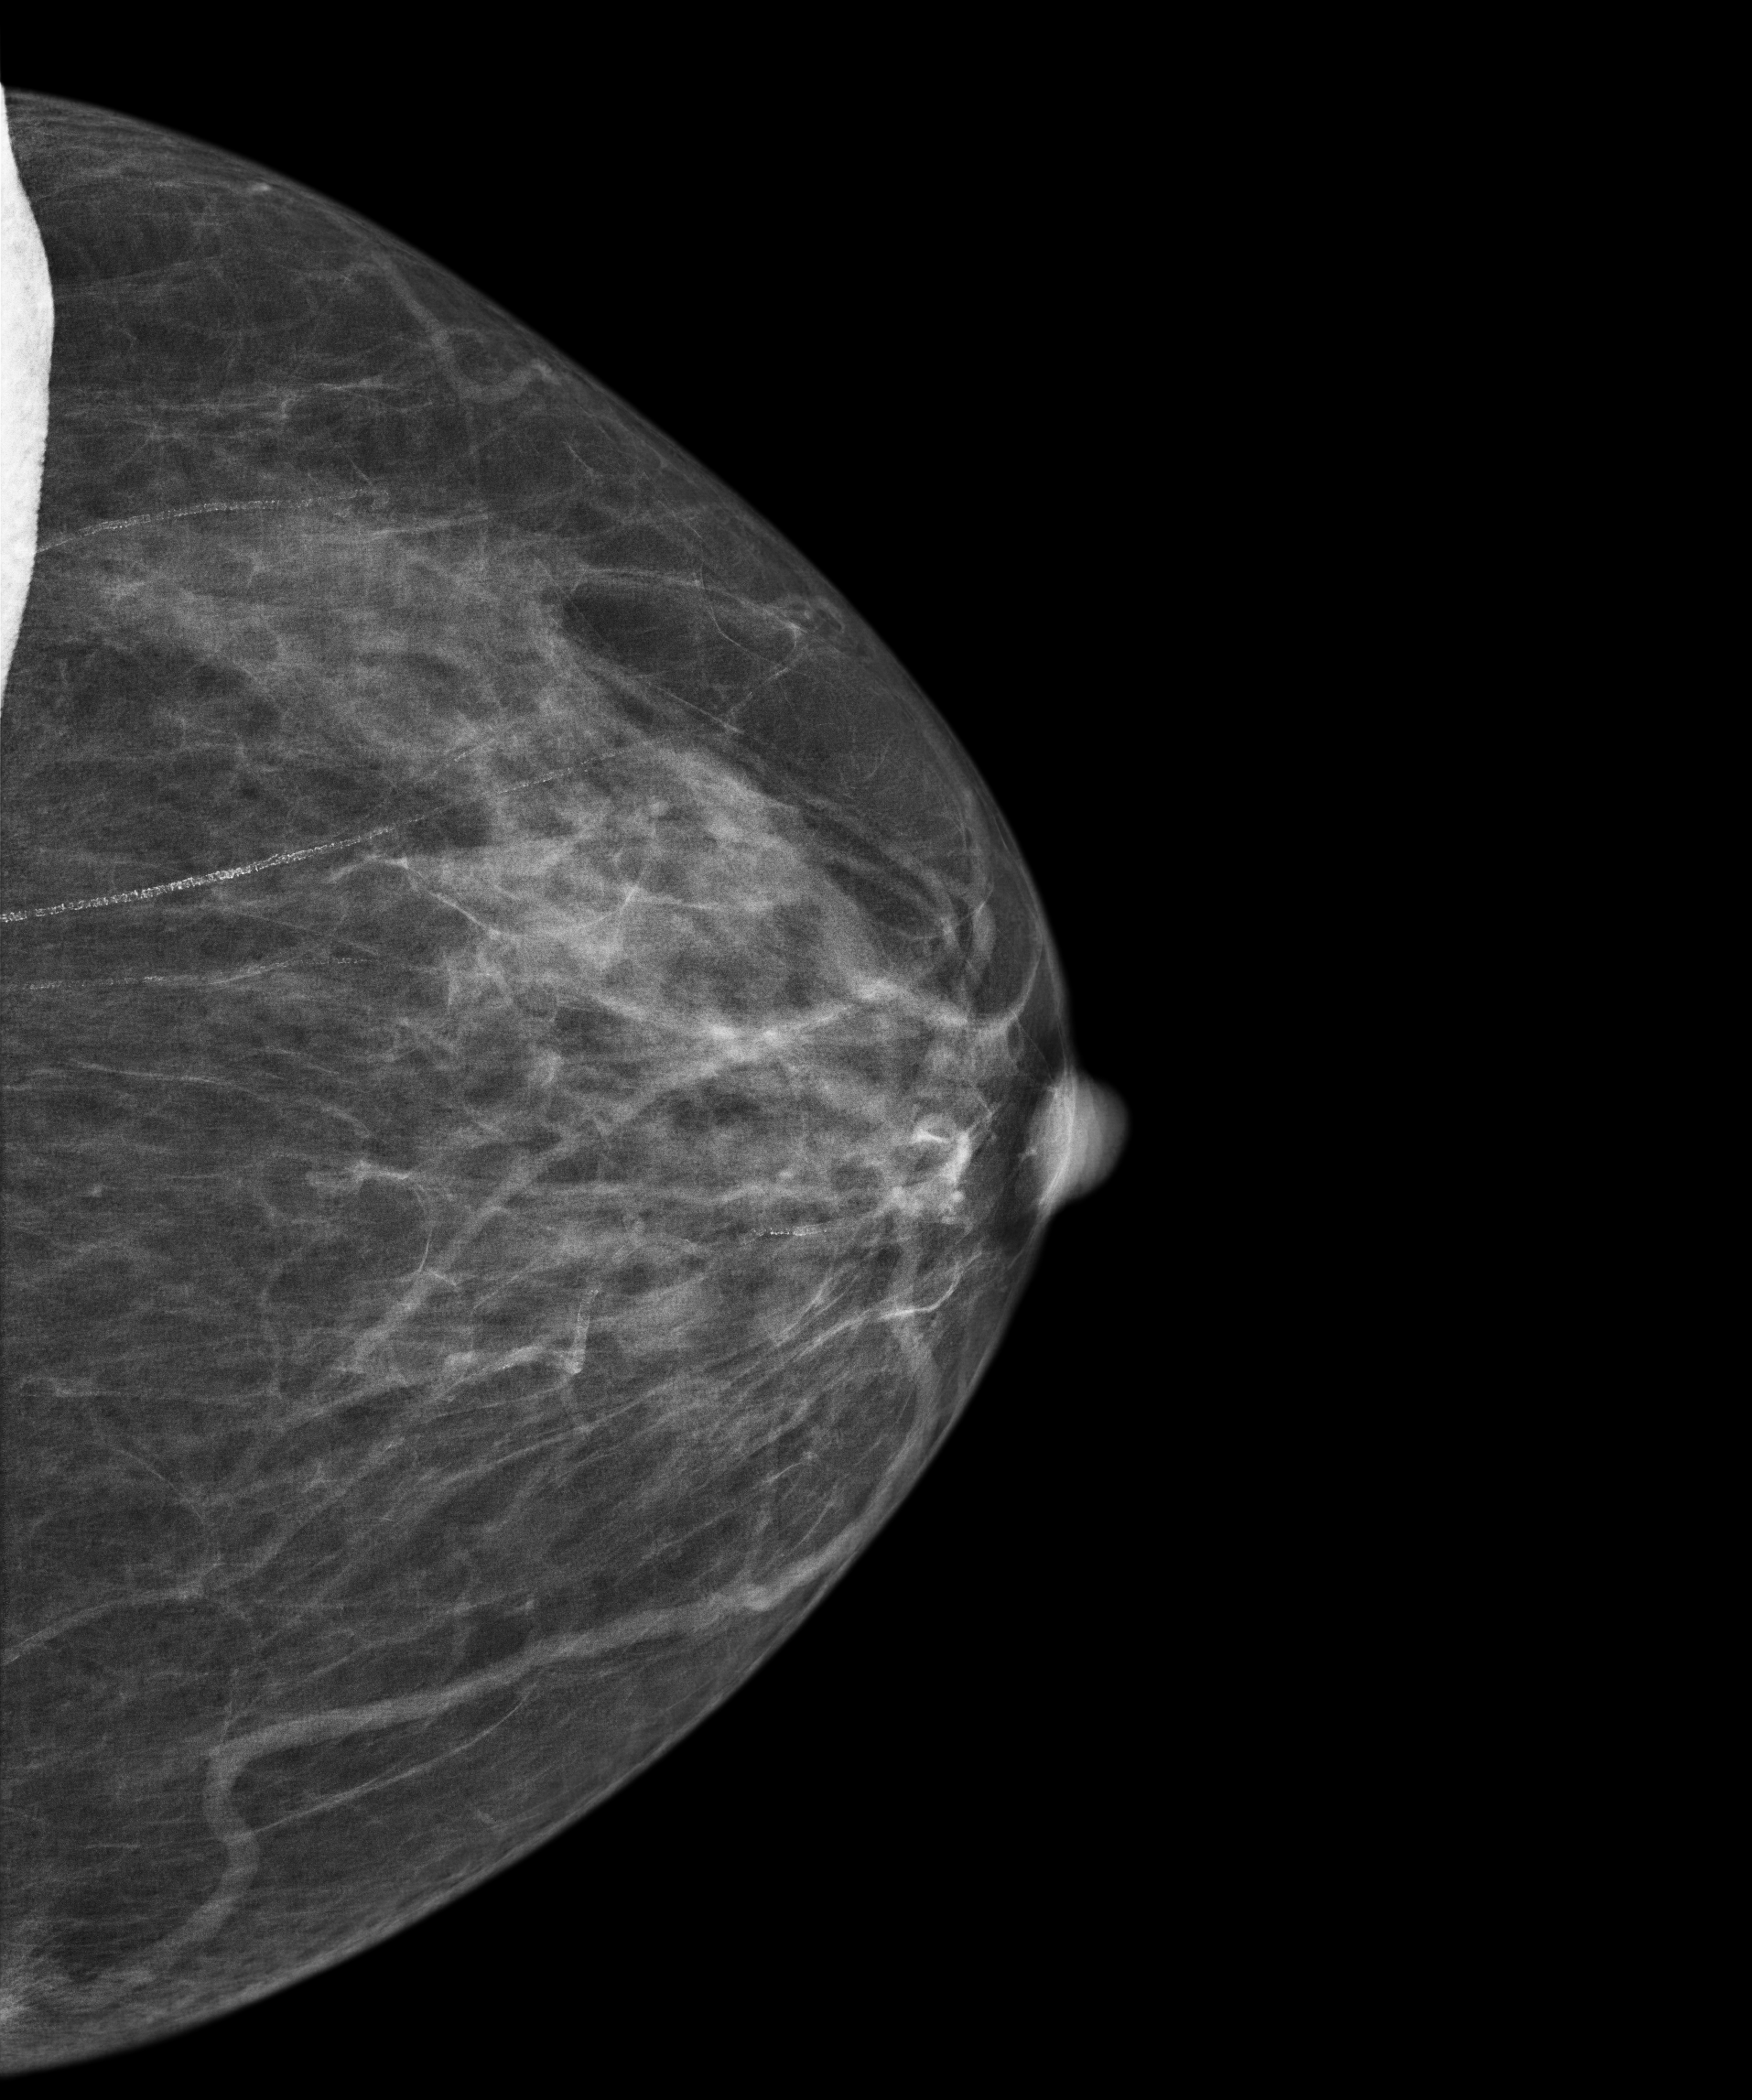
Left-breast mammogram, CC. 76 y/o patient.
Contralateral breast — no documented abnormality on this side.